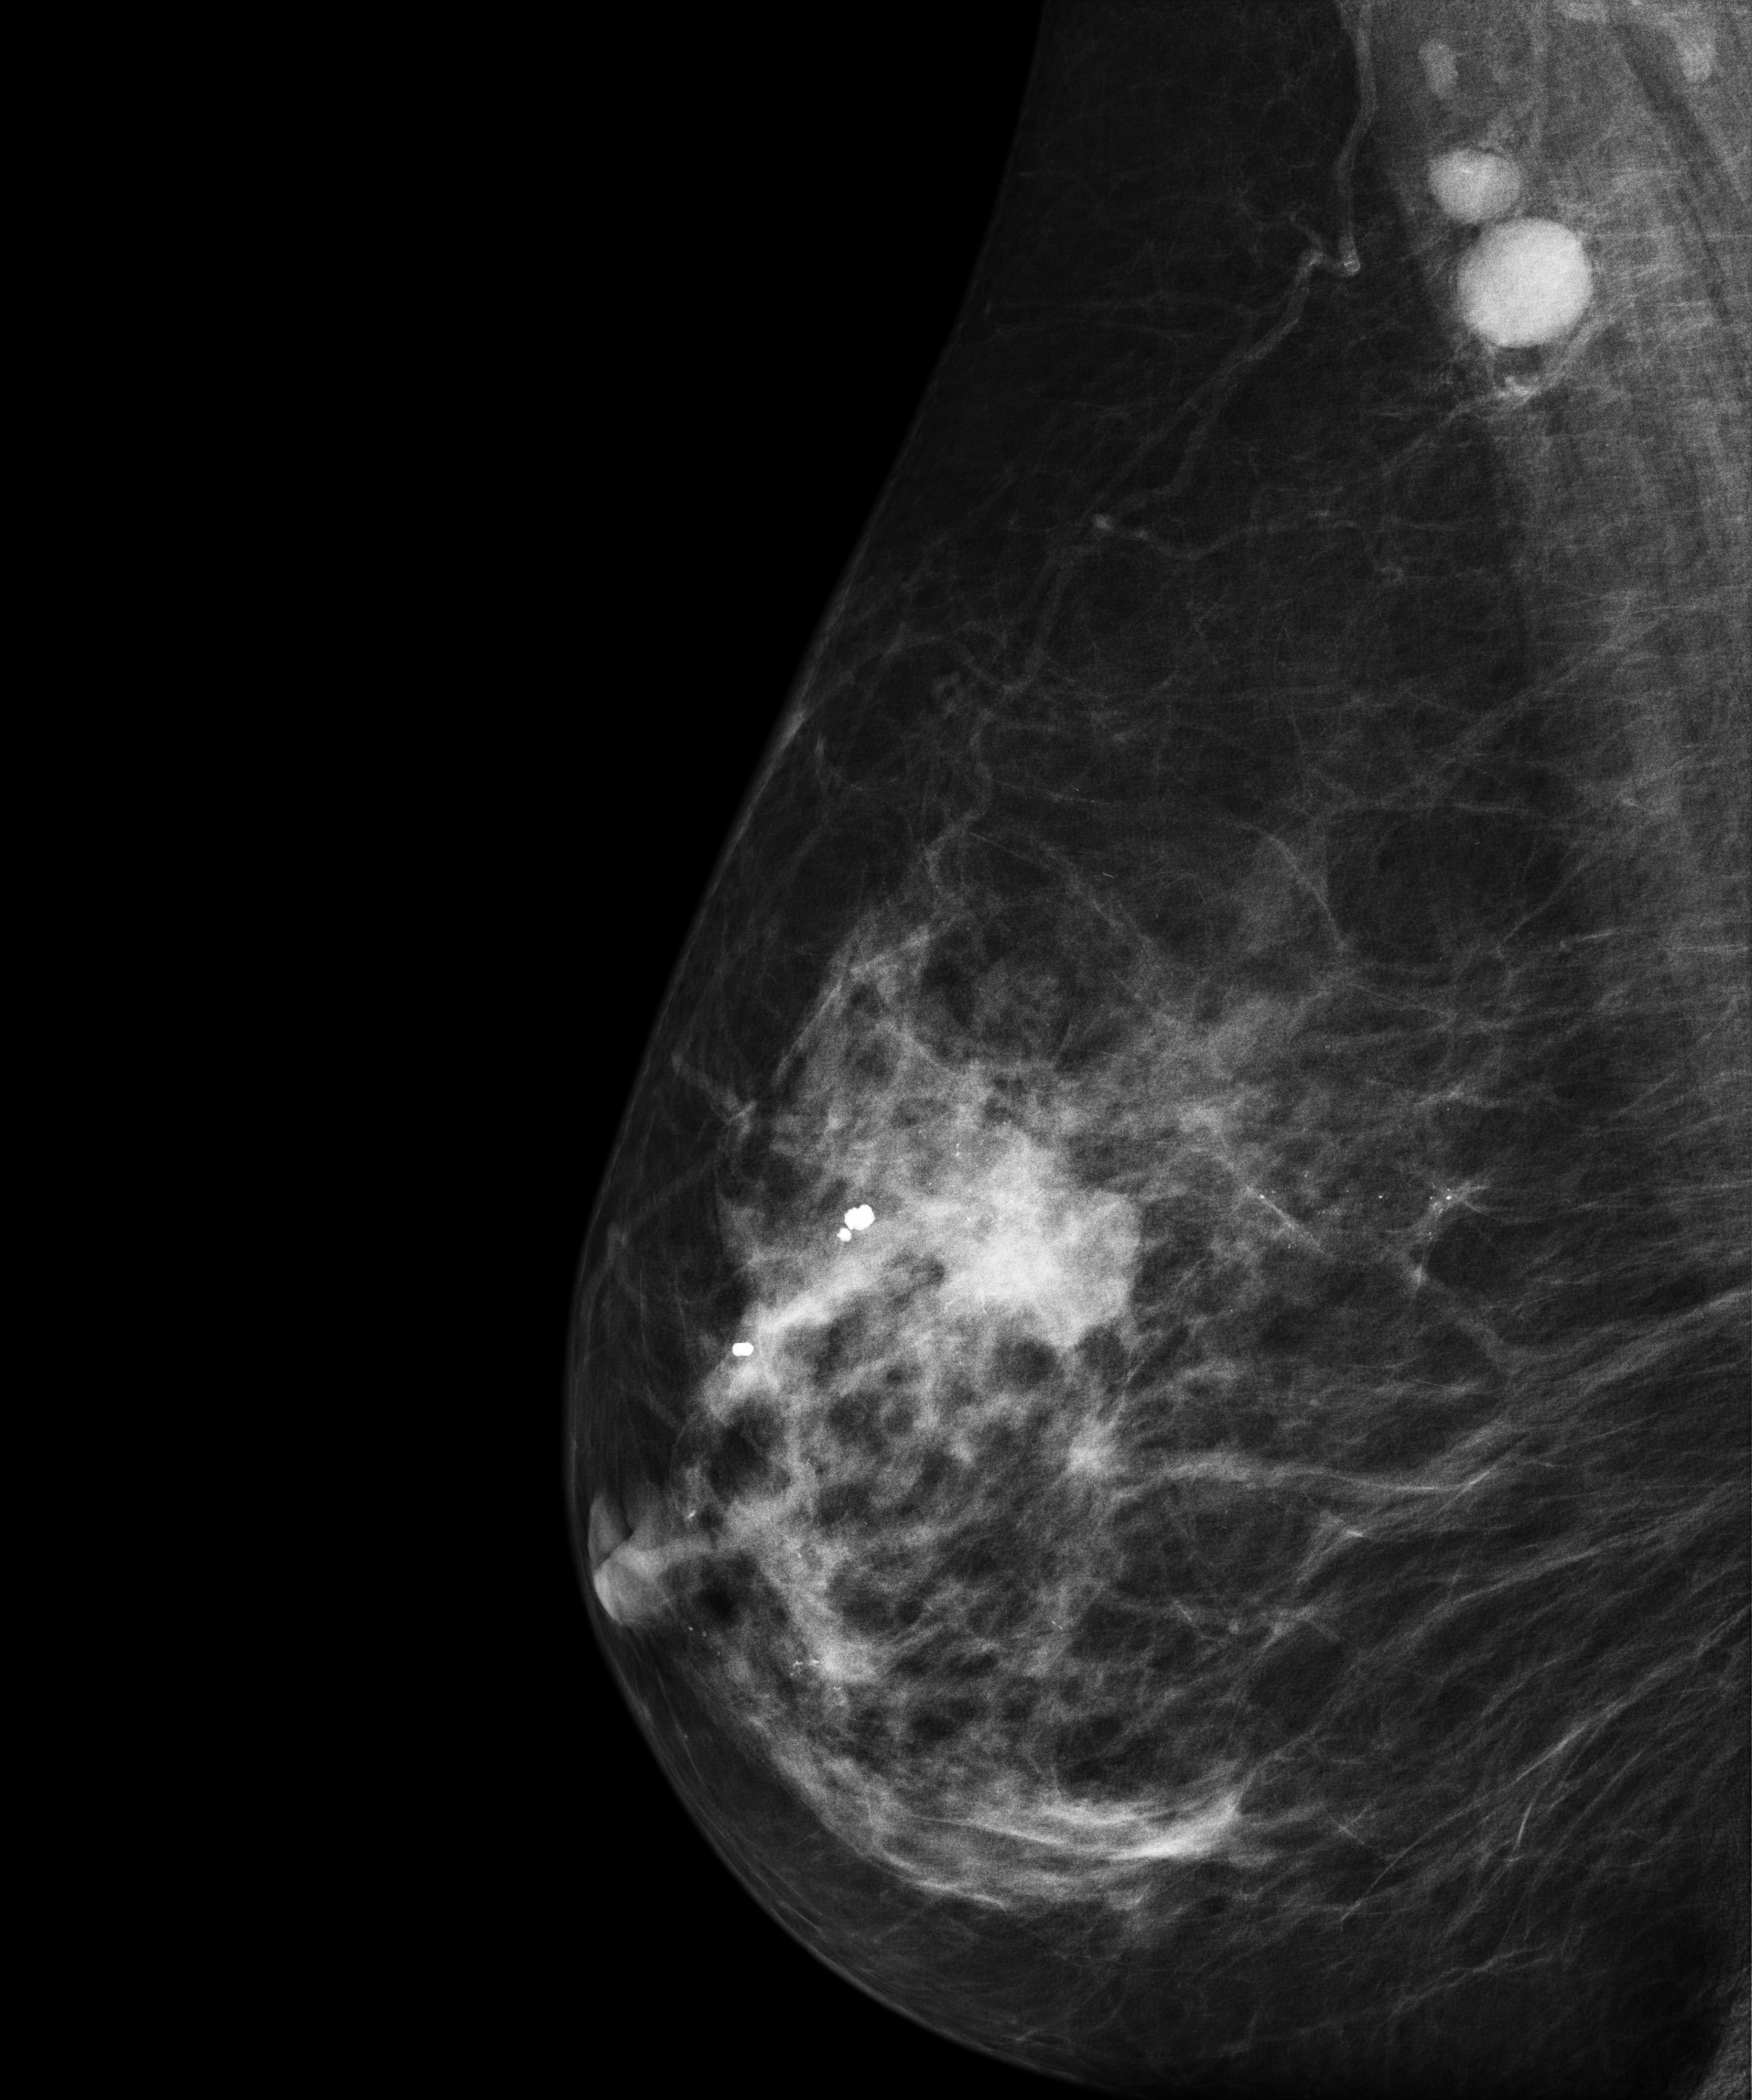
Right-breast mammogram, medio-lateral oblique. Patient age 61.
This breast has a mass and calcifications, pathology-confirmed malignant. Molecular subtype: HER2-enriched.